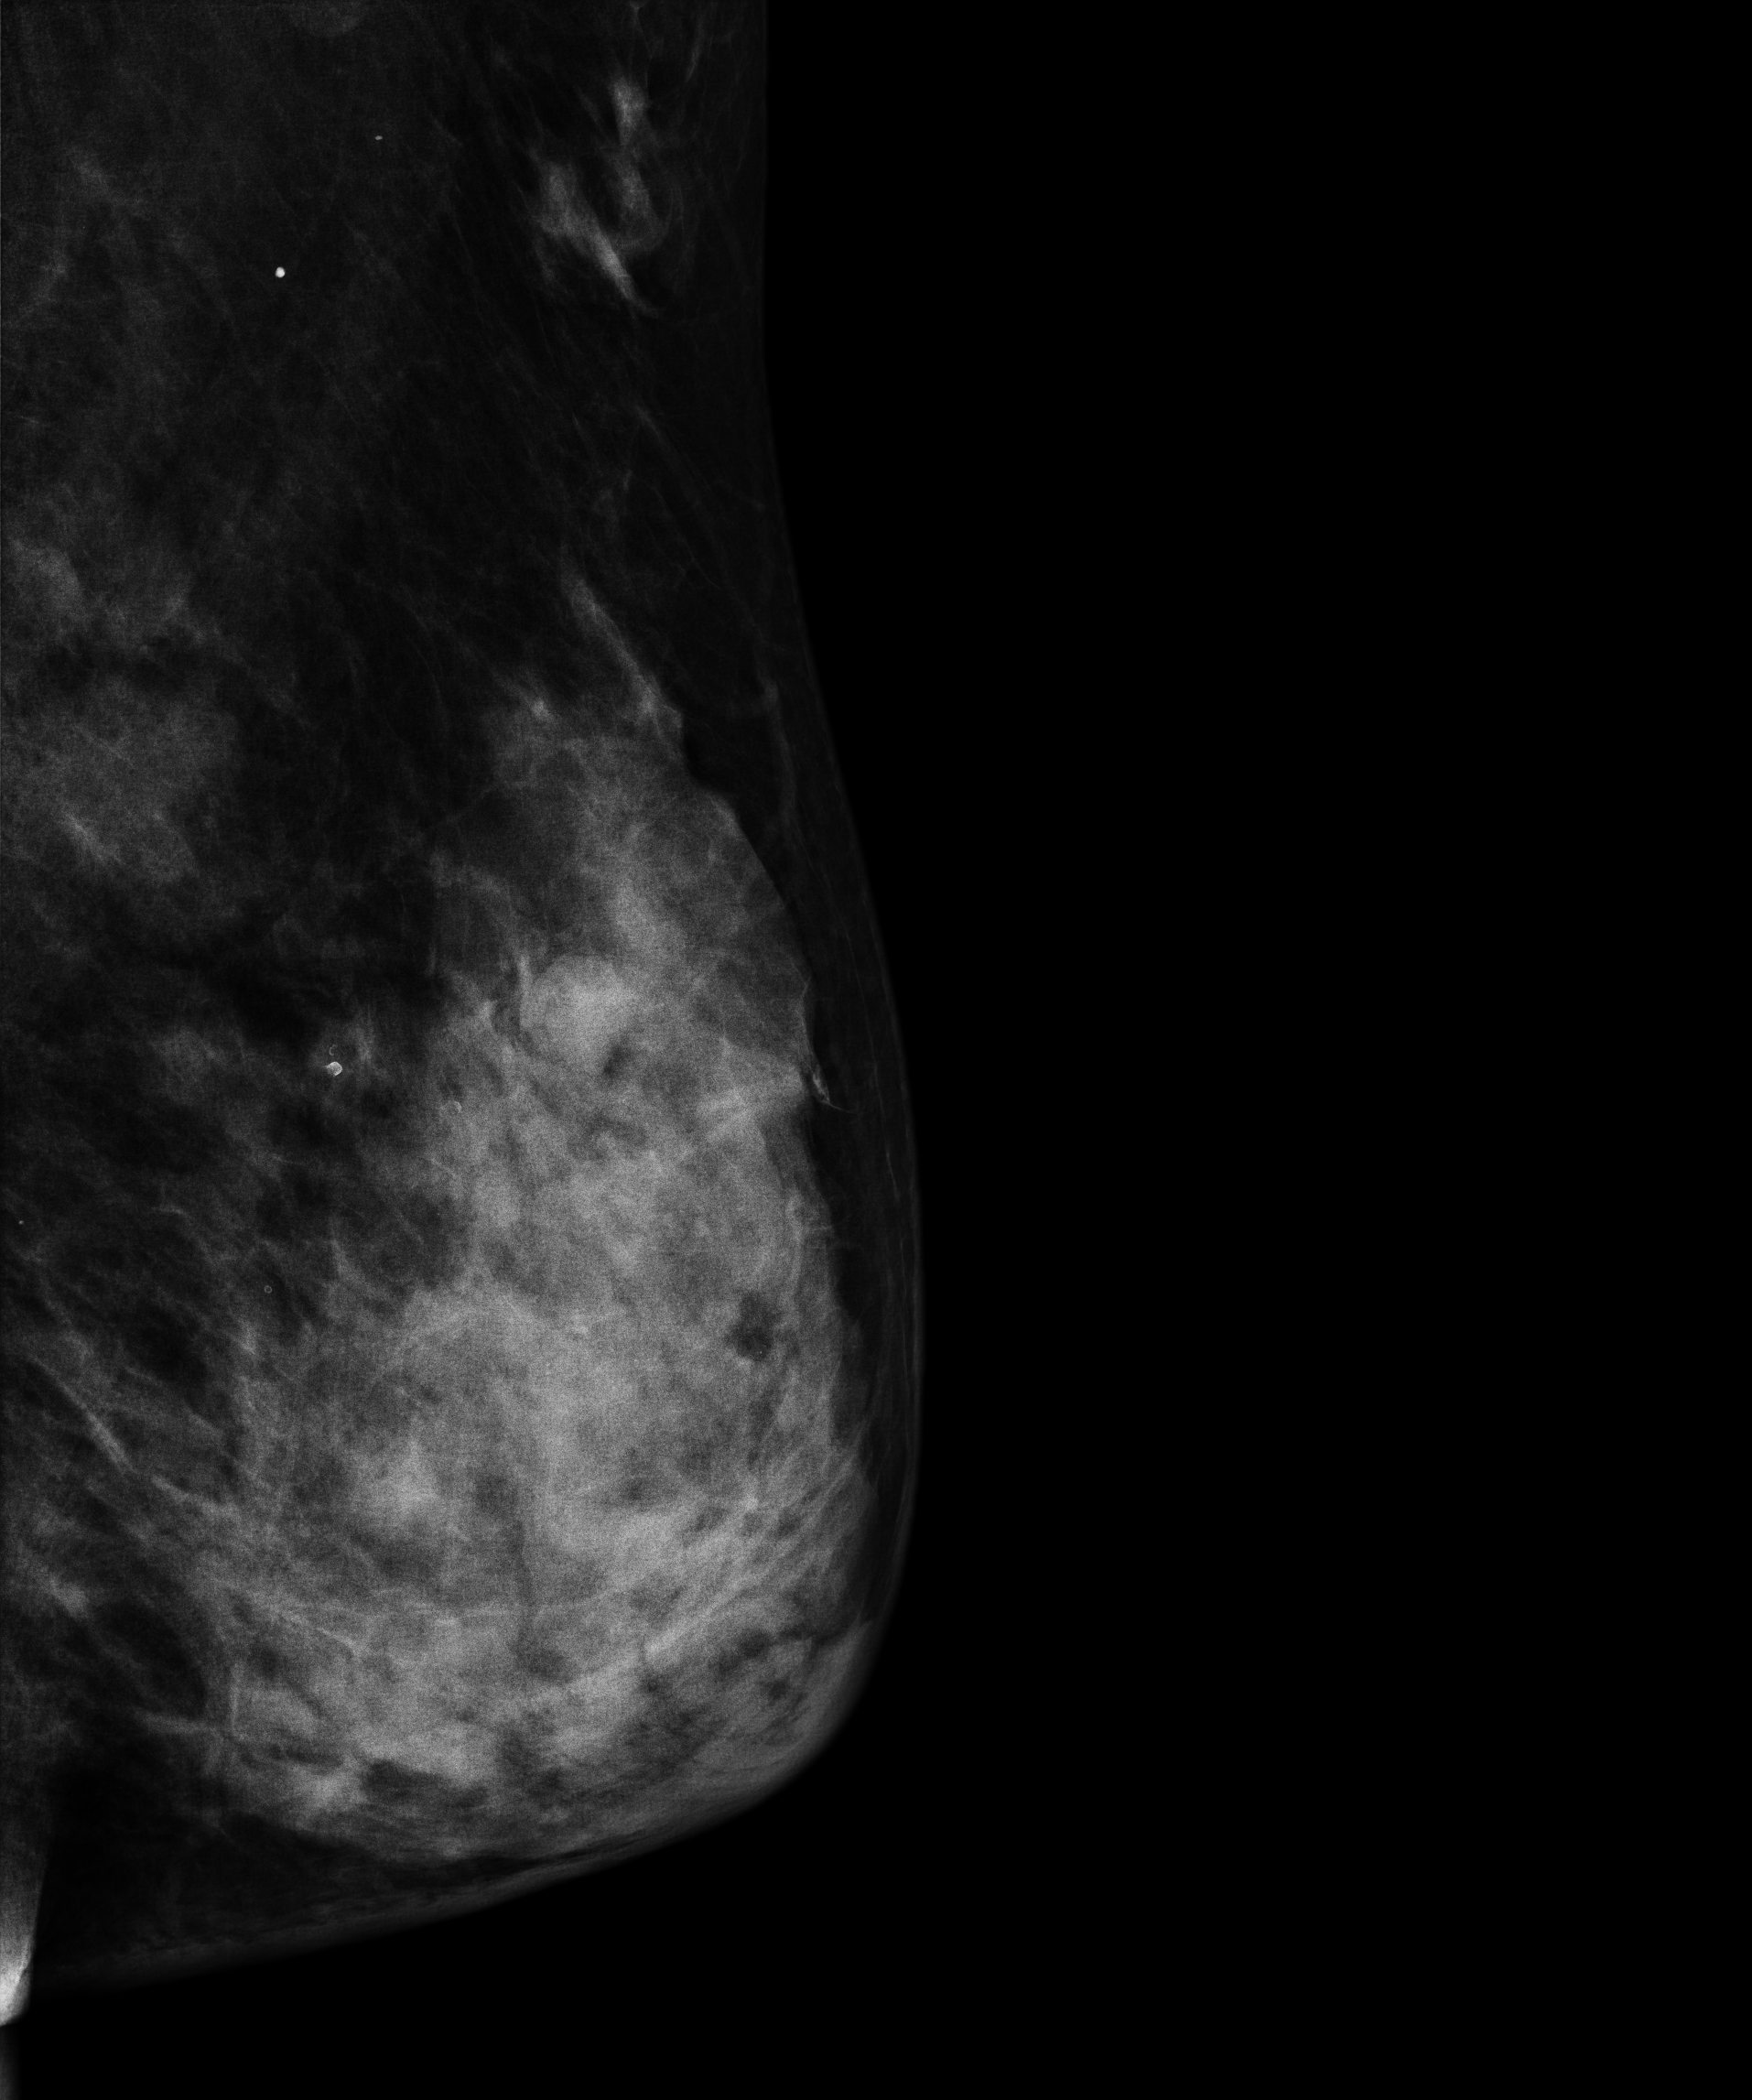
Digital mammography. Left breast, MLO projection. 52-year-old patient.
Contralateral breast — no documented abnormality on this side.